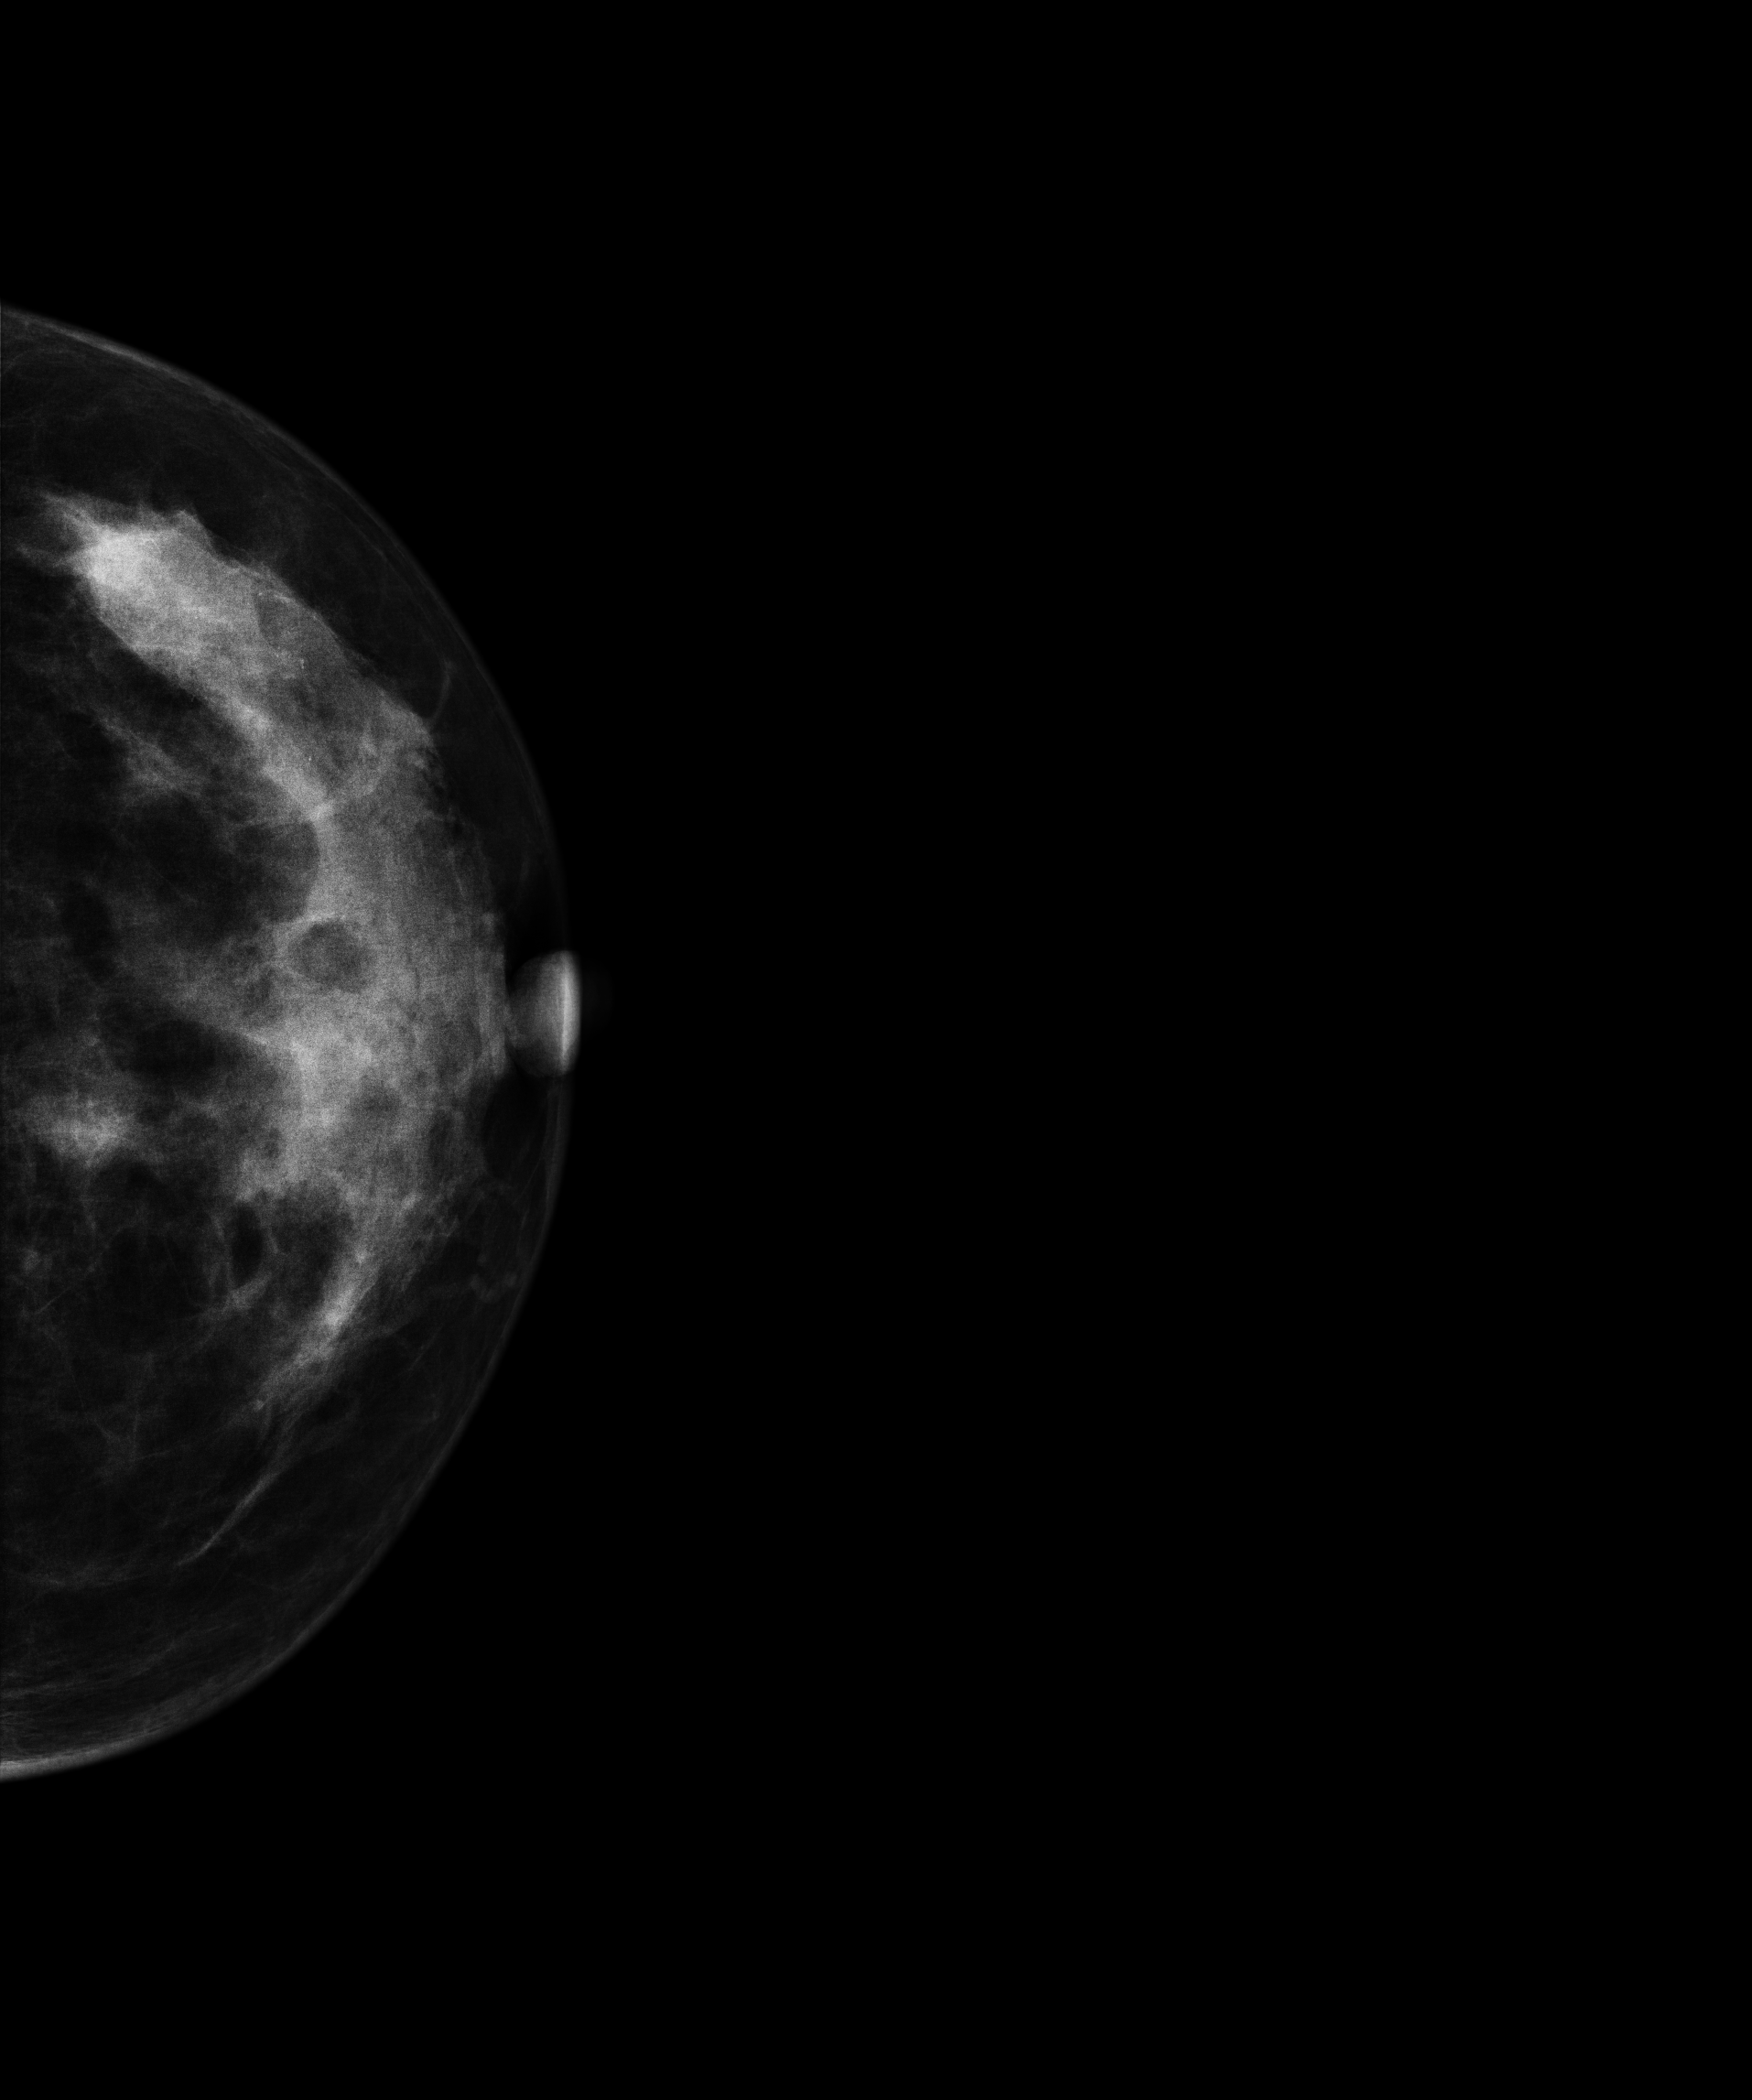
Digital mammography. Left breast, cranio-caudal projection. 51-year-old patient.
This breast has a mass and calcifications, pathology-confirmed malignant. Molecular subtype: HER2-enriched.